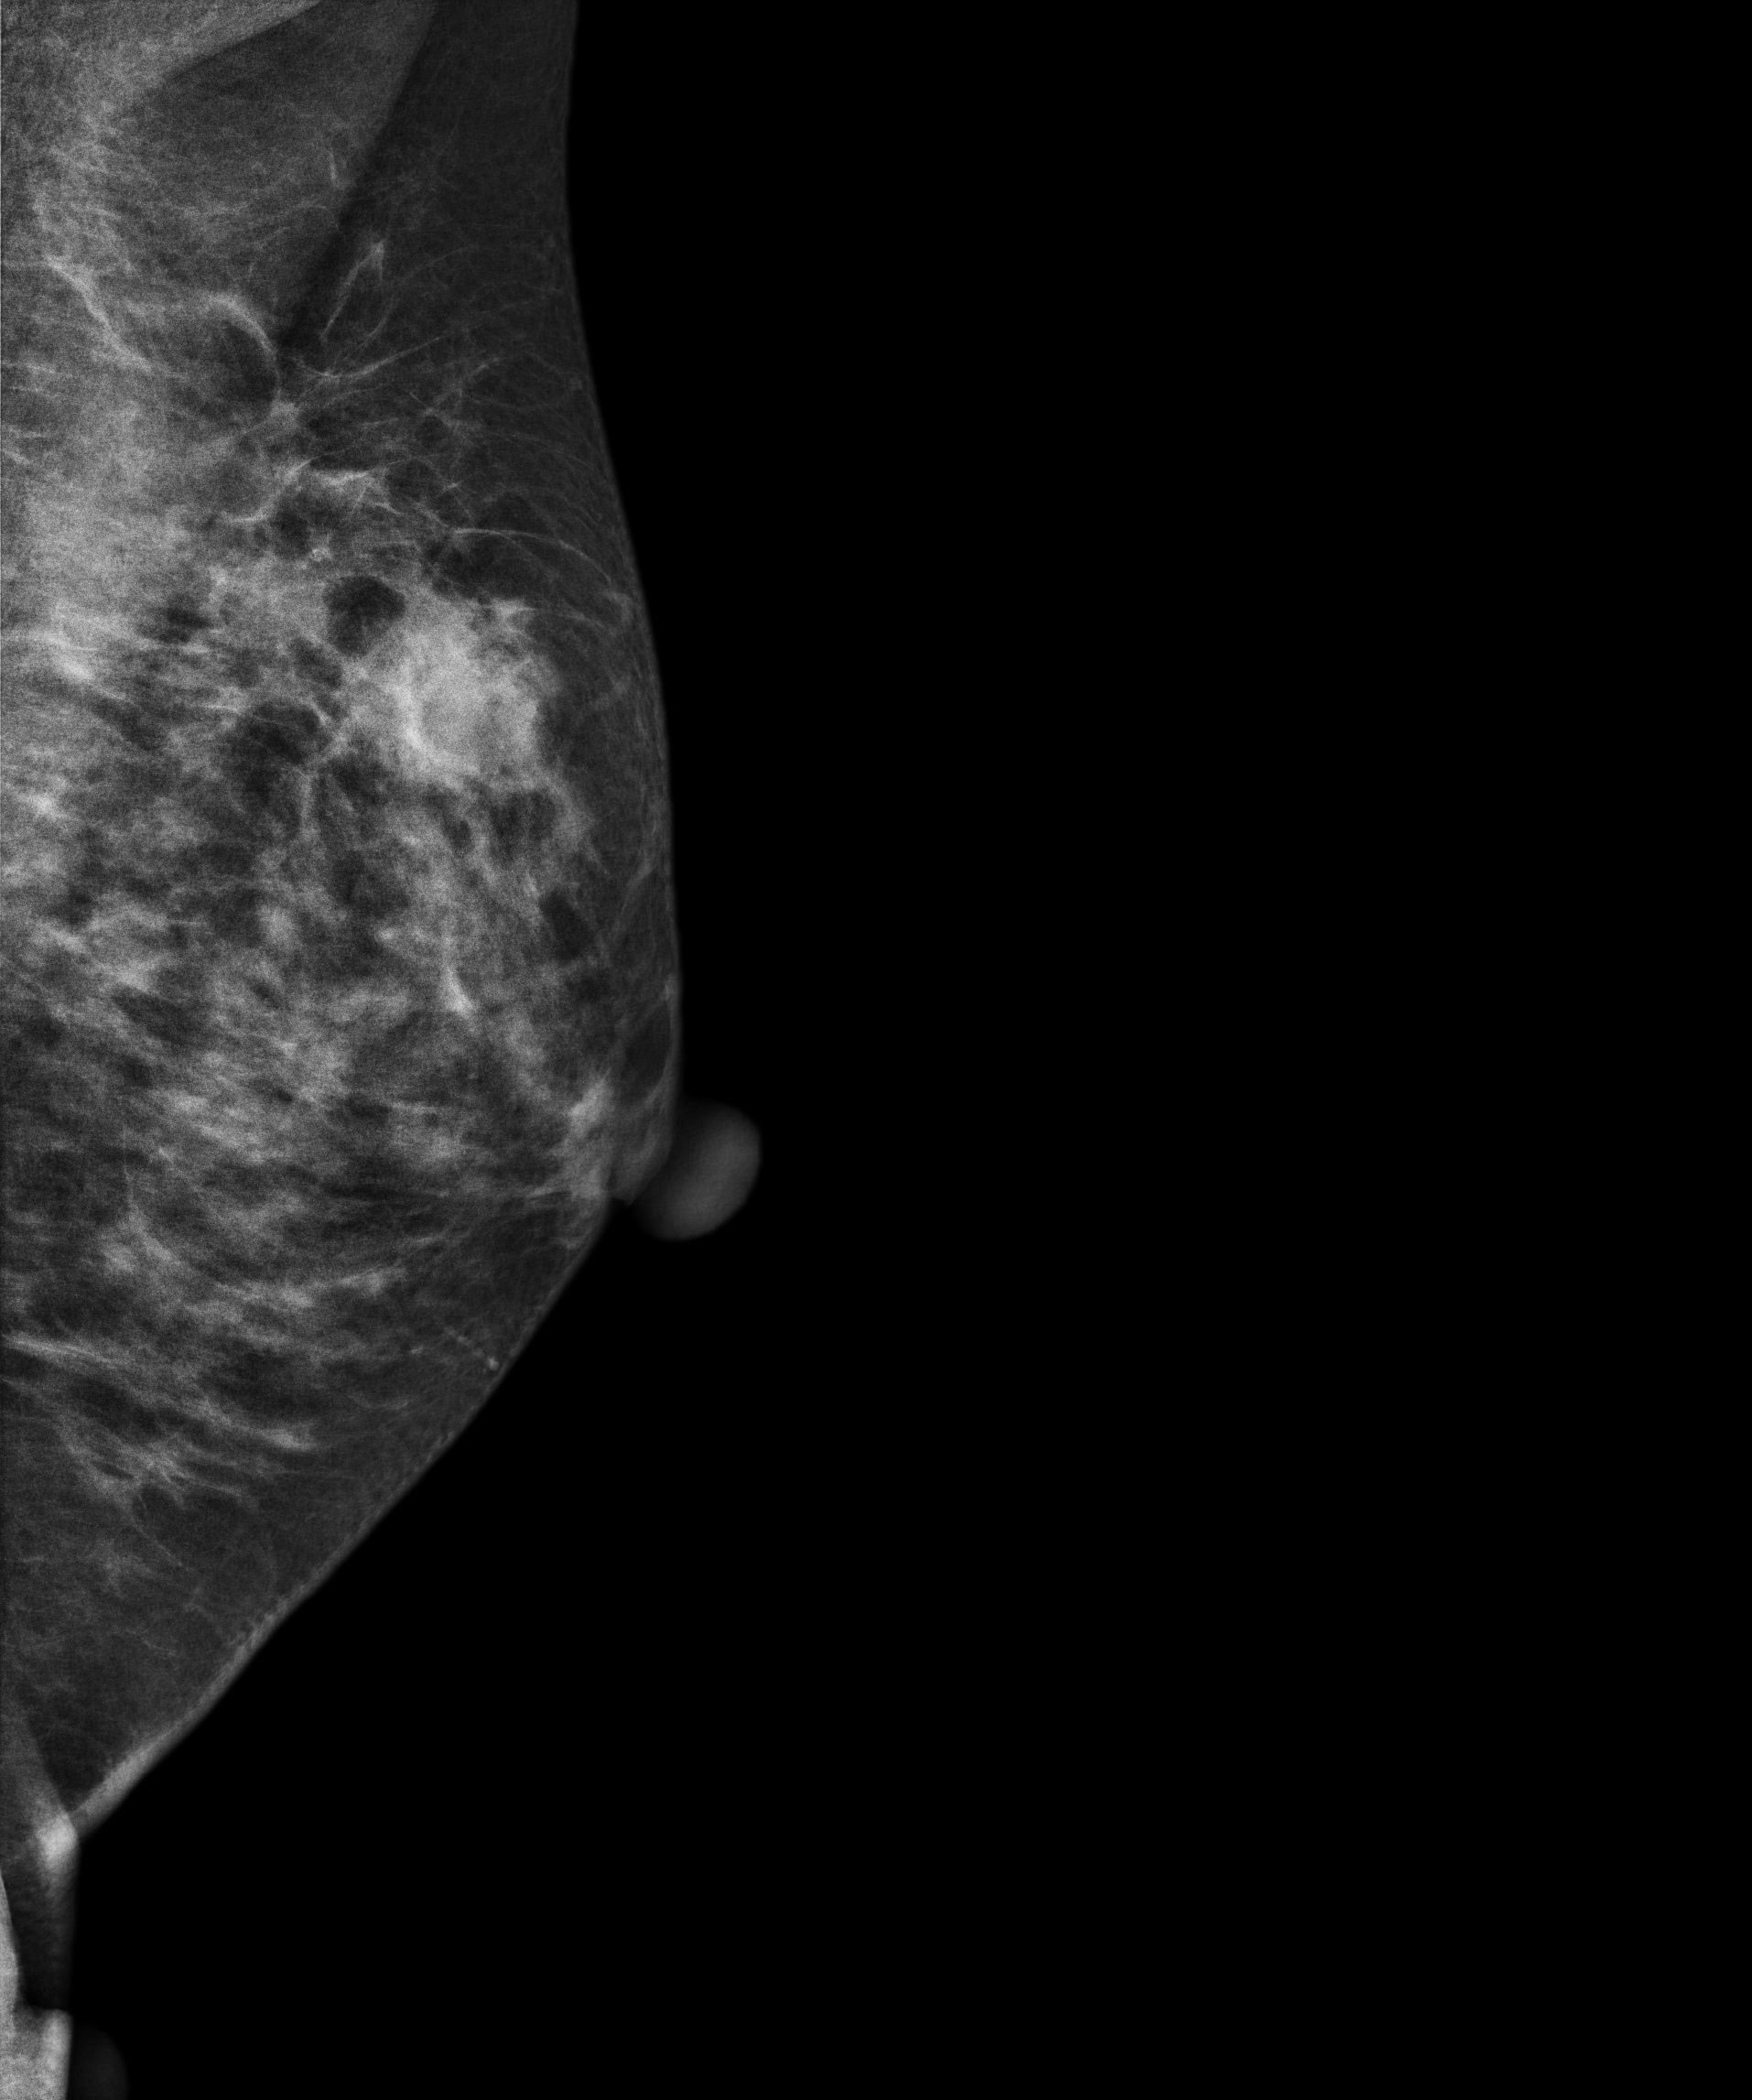
MLO mammogram of the left breast. Patient age 41.
This breast has a mass, pathology-confirmed benign.